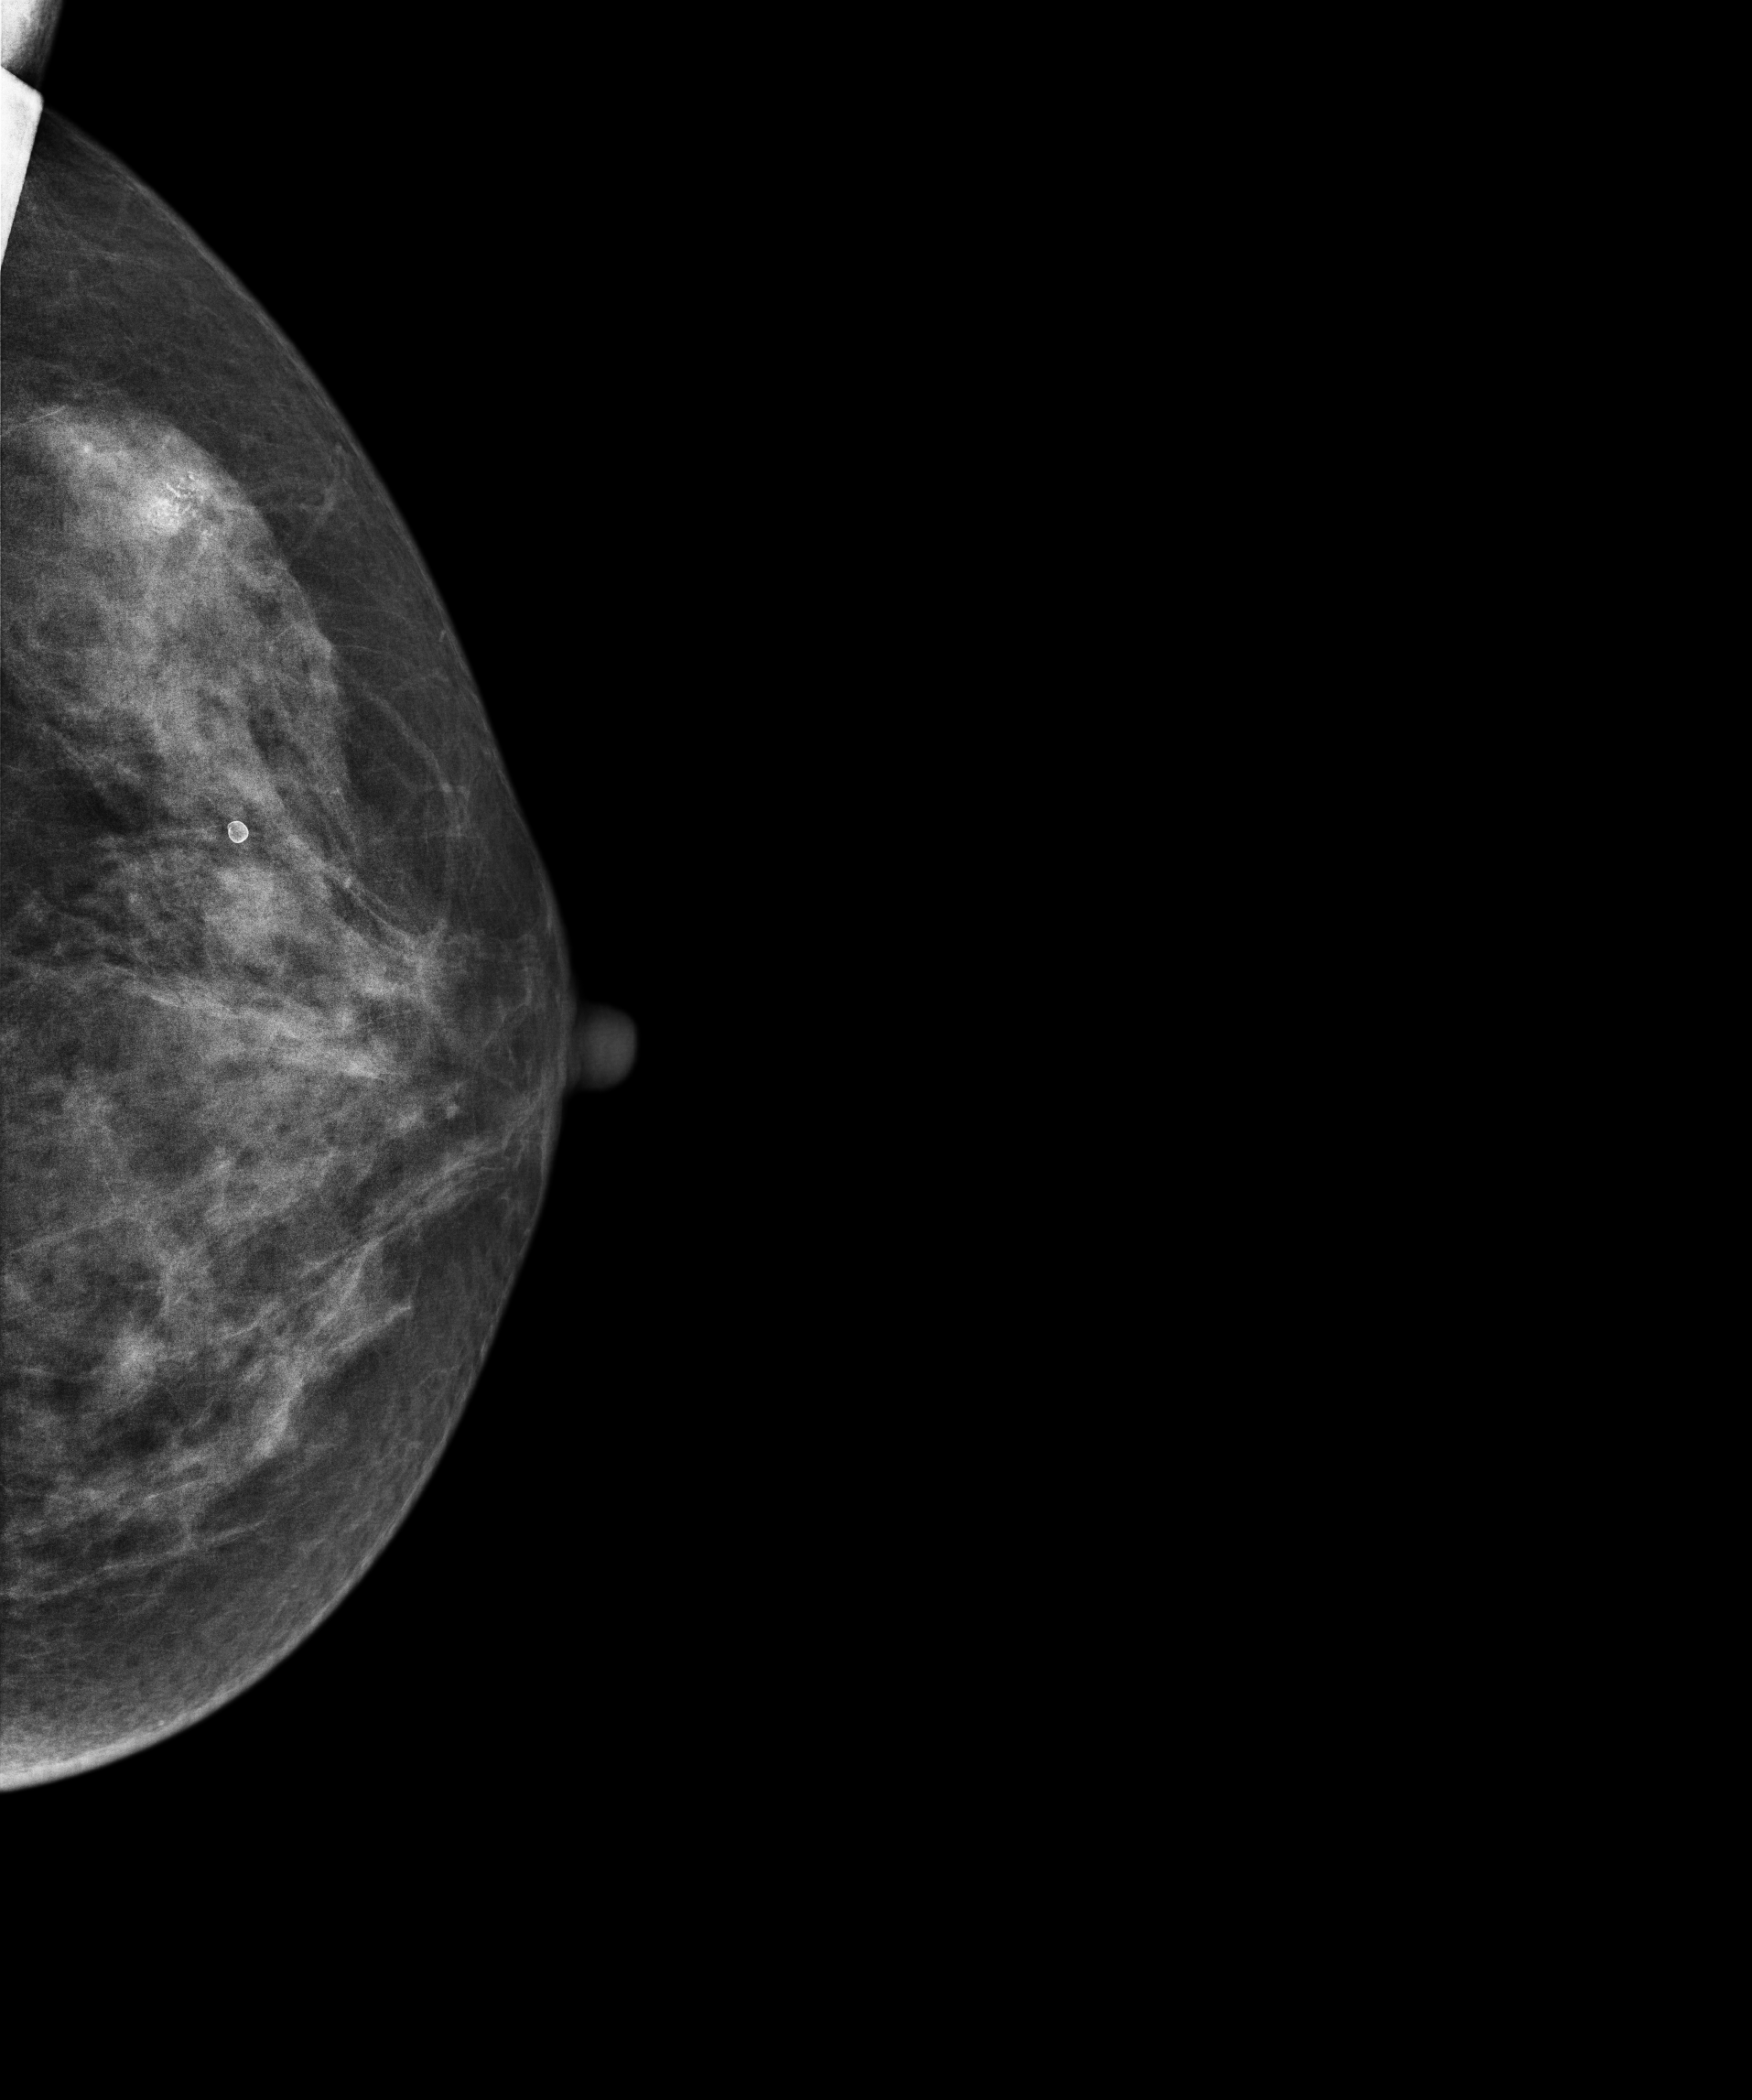
Digital mammography. Left breast, cranio-caudal projection. 48 y/o patient.
This breast has a mass and calcifications, biopsy-proven malignant.